CC mammogram of the left breast. 53-year-old patient.
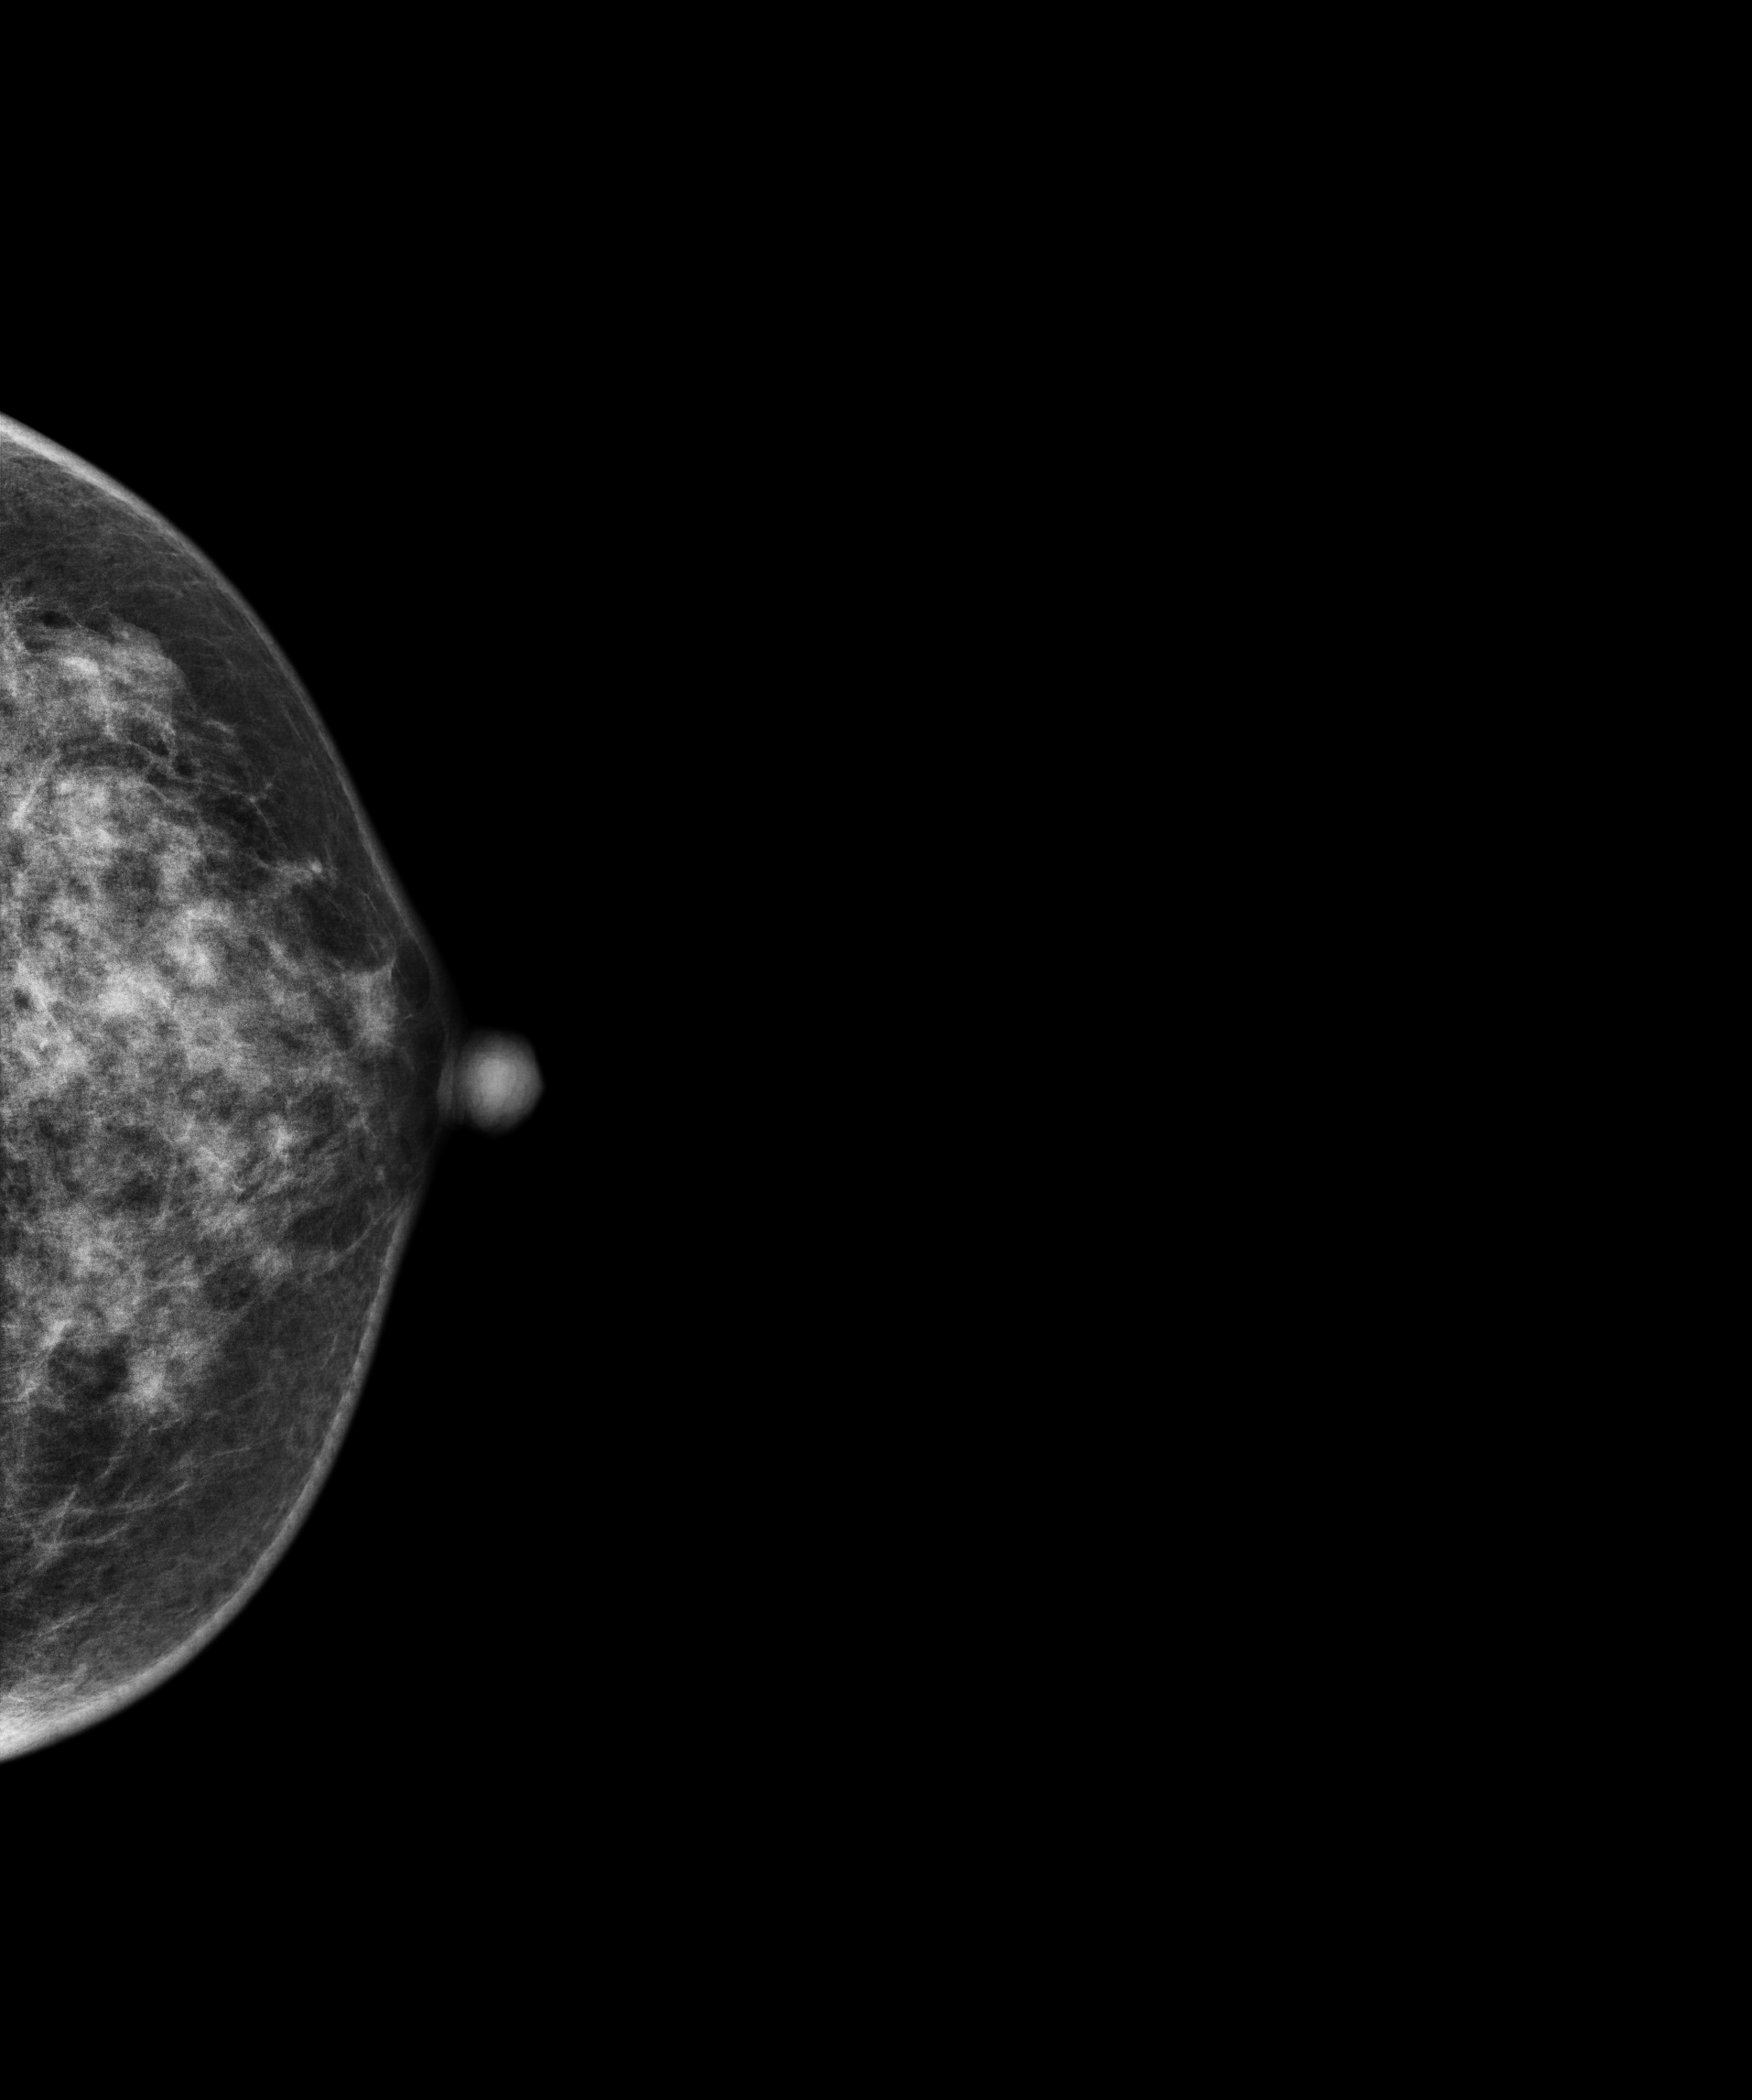
This breast has a mass, pathology-confirmed malignant. Molecular subtype: triple-negative.